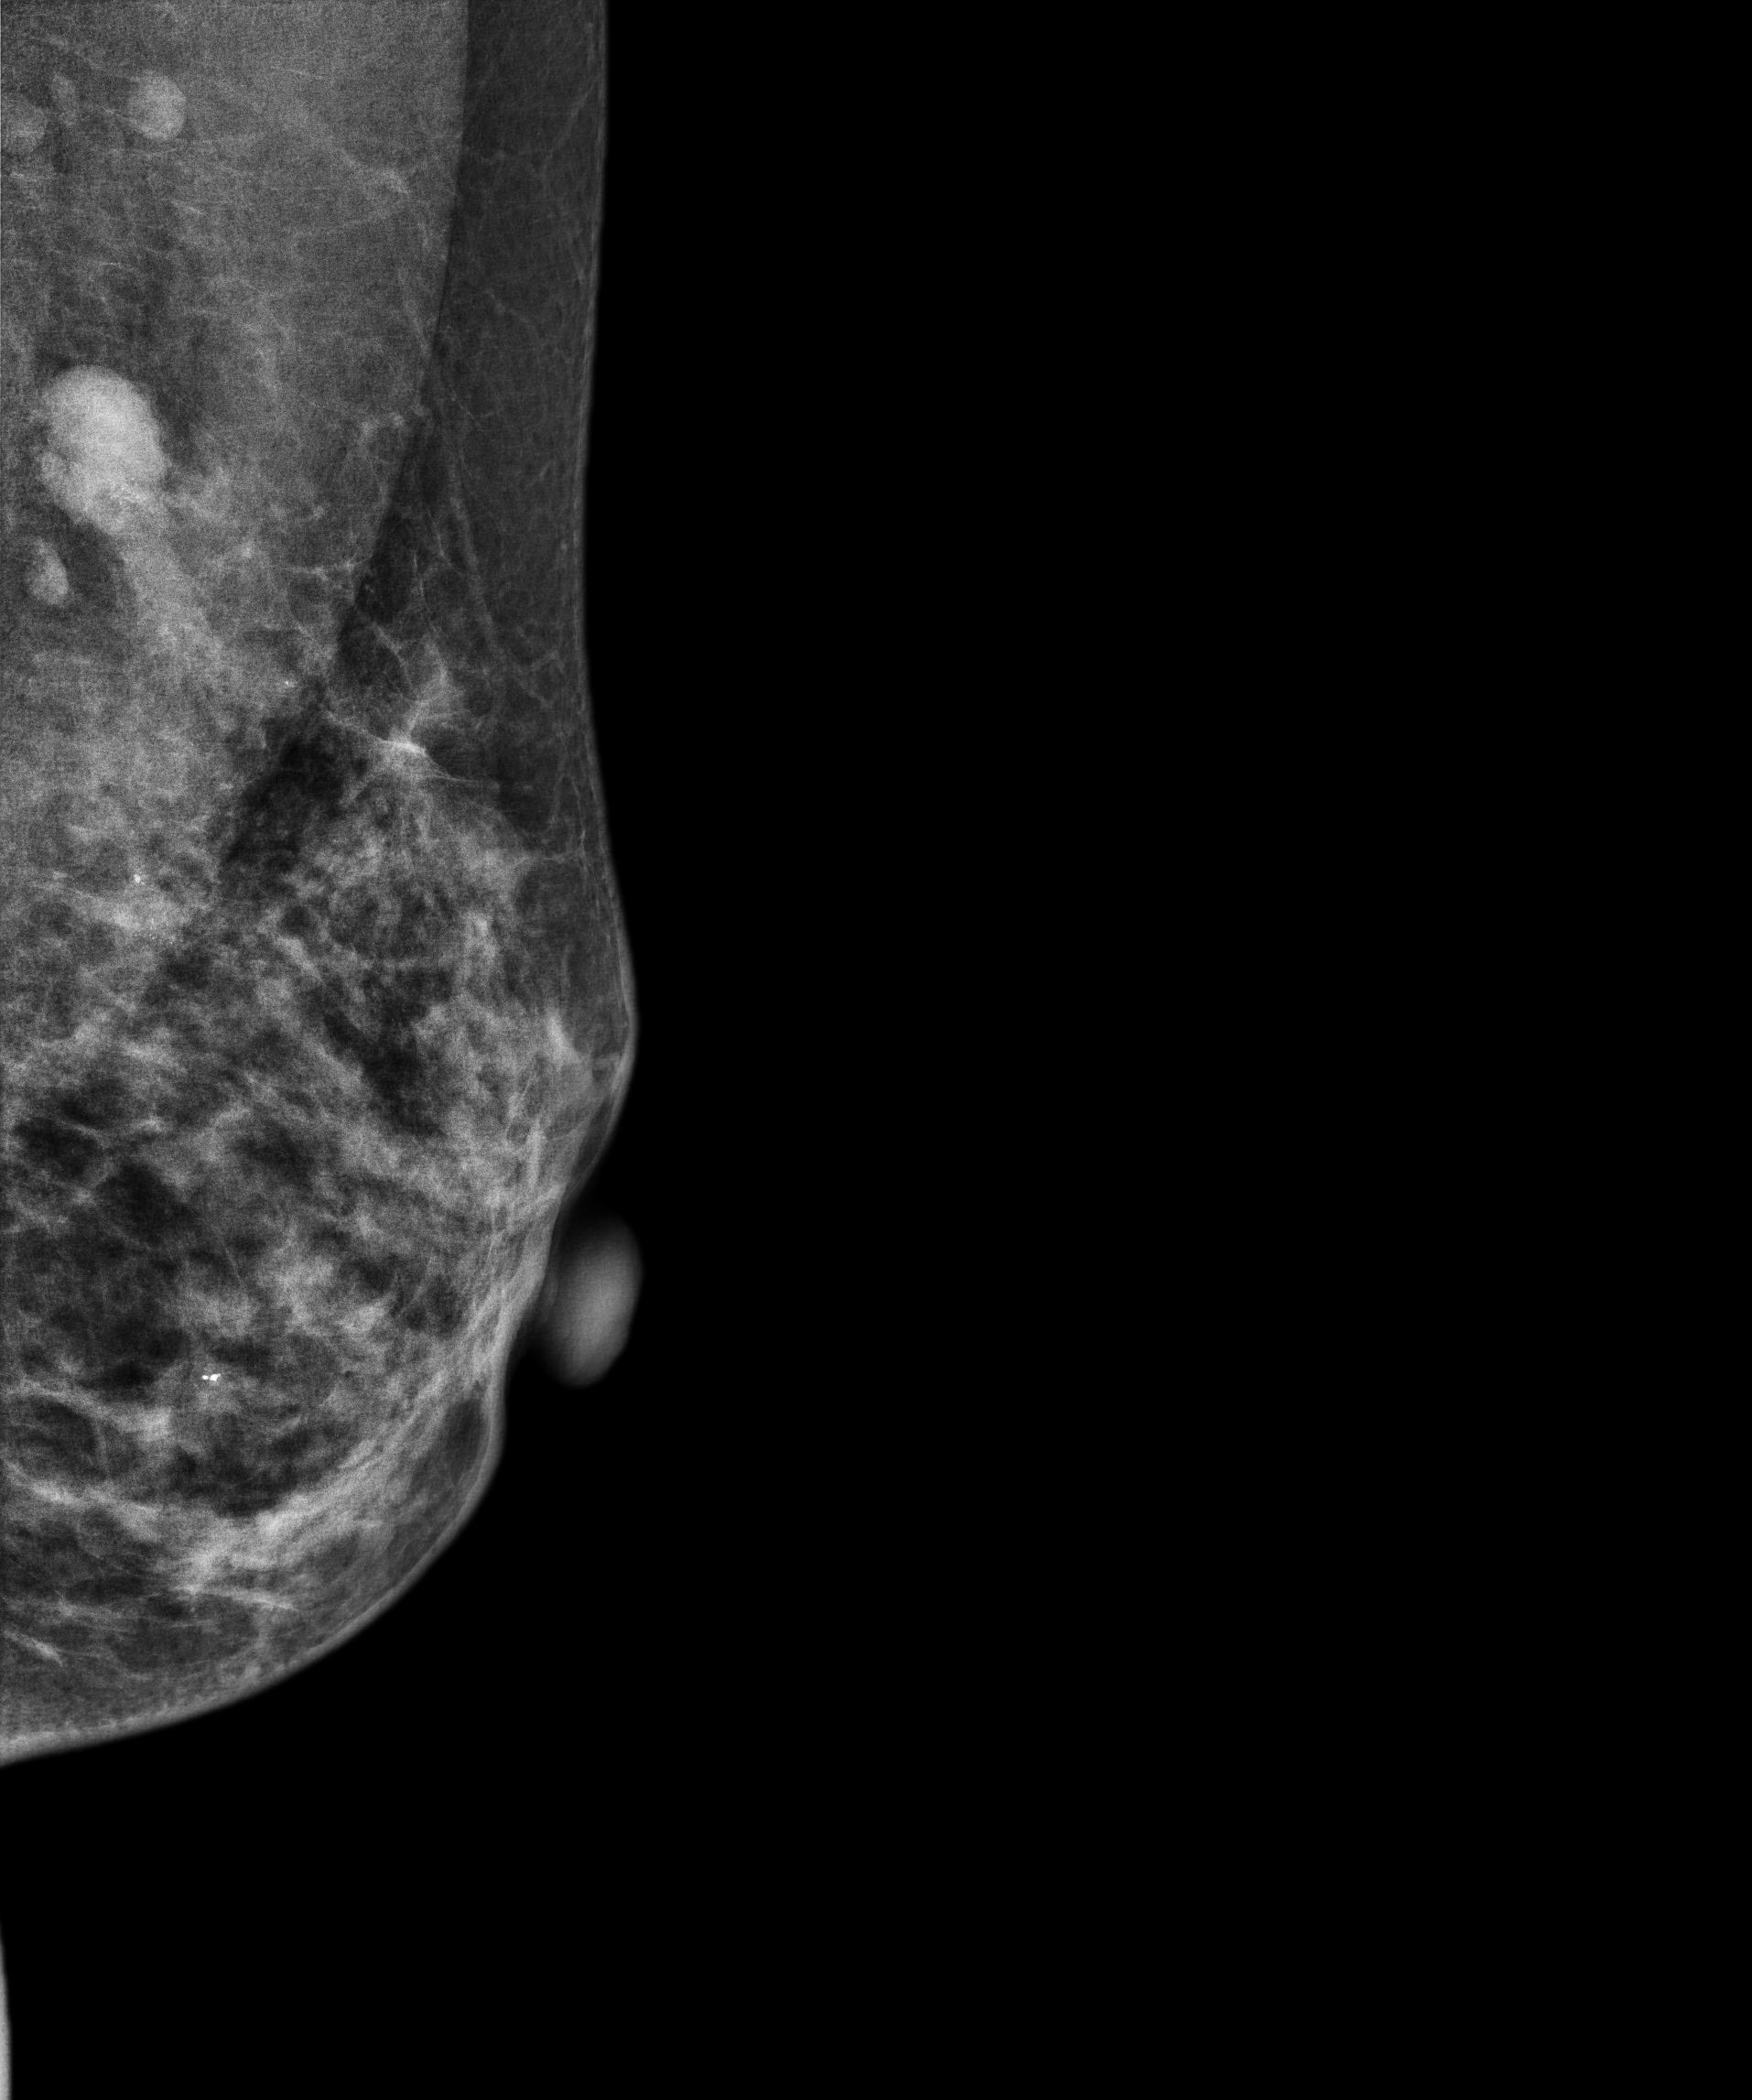
Left-breast mammogram, MLO. 42 y/o patient.
This breast has a mass and calcifications, pathology-confirmed malignant.